Mammogram, right breast, medio-lateral oblique view. 55-year-old patient.
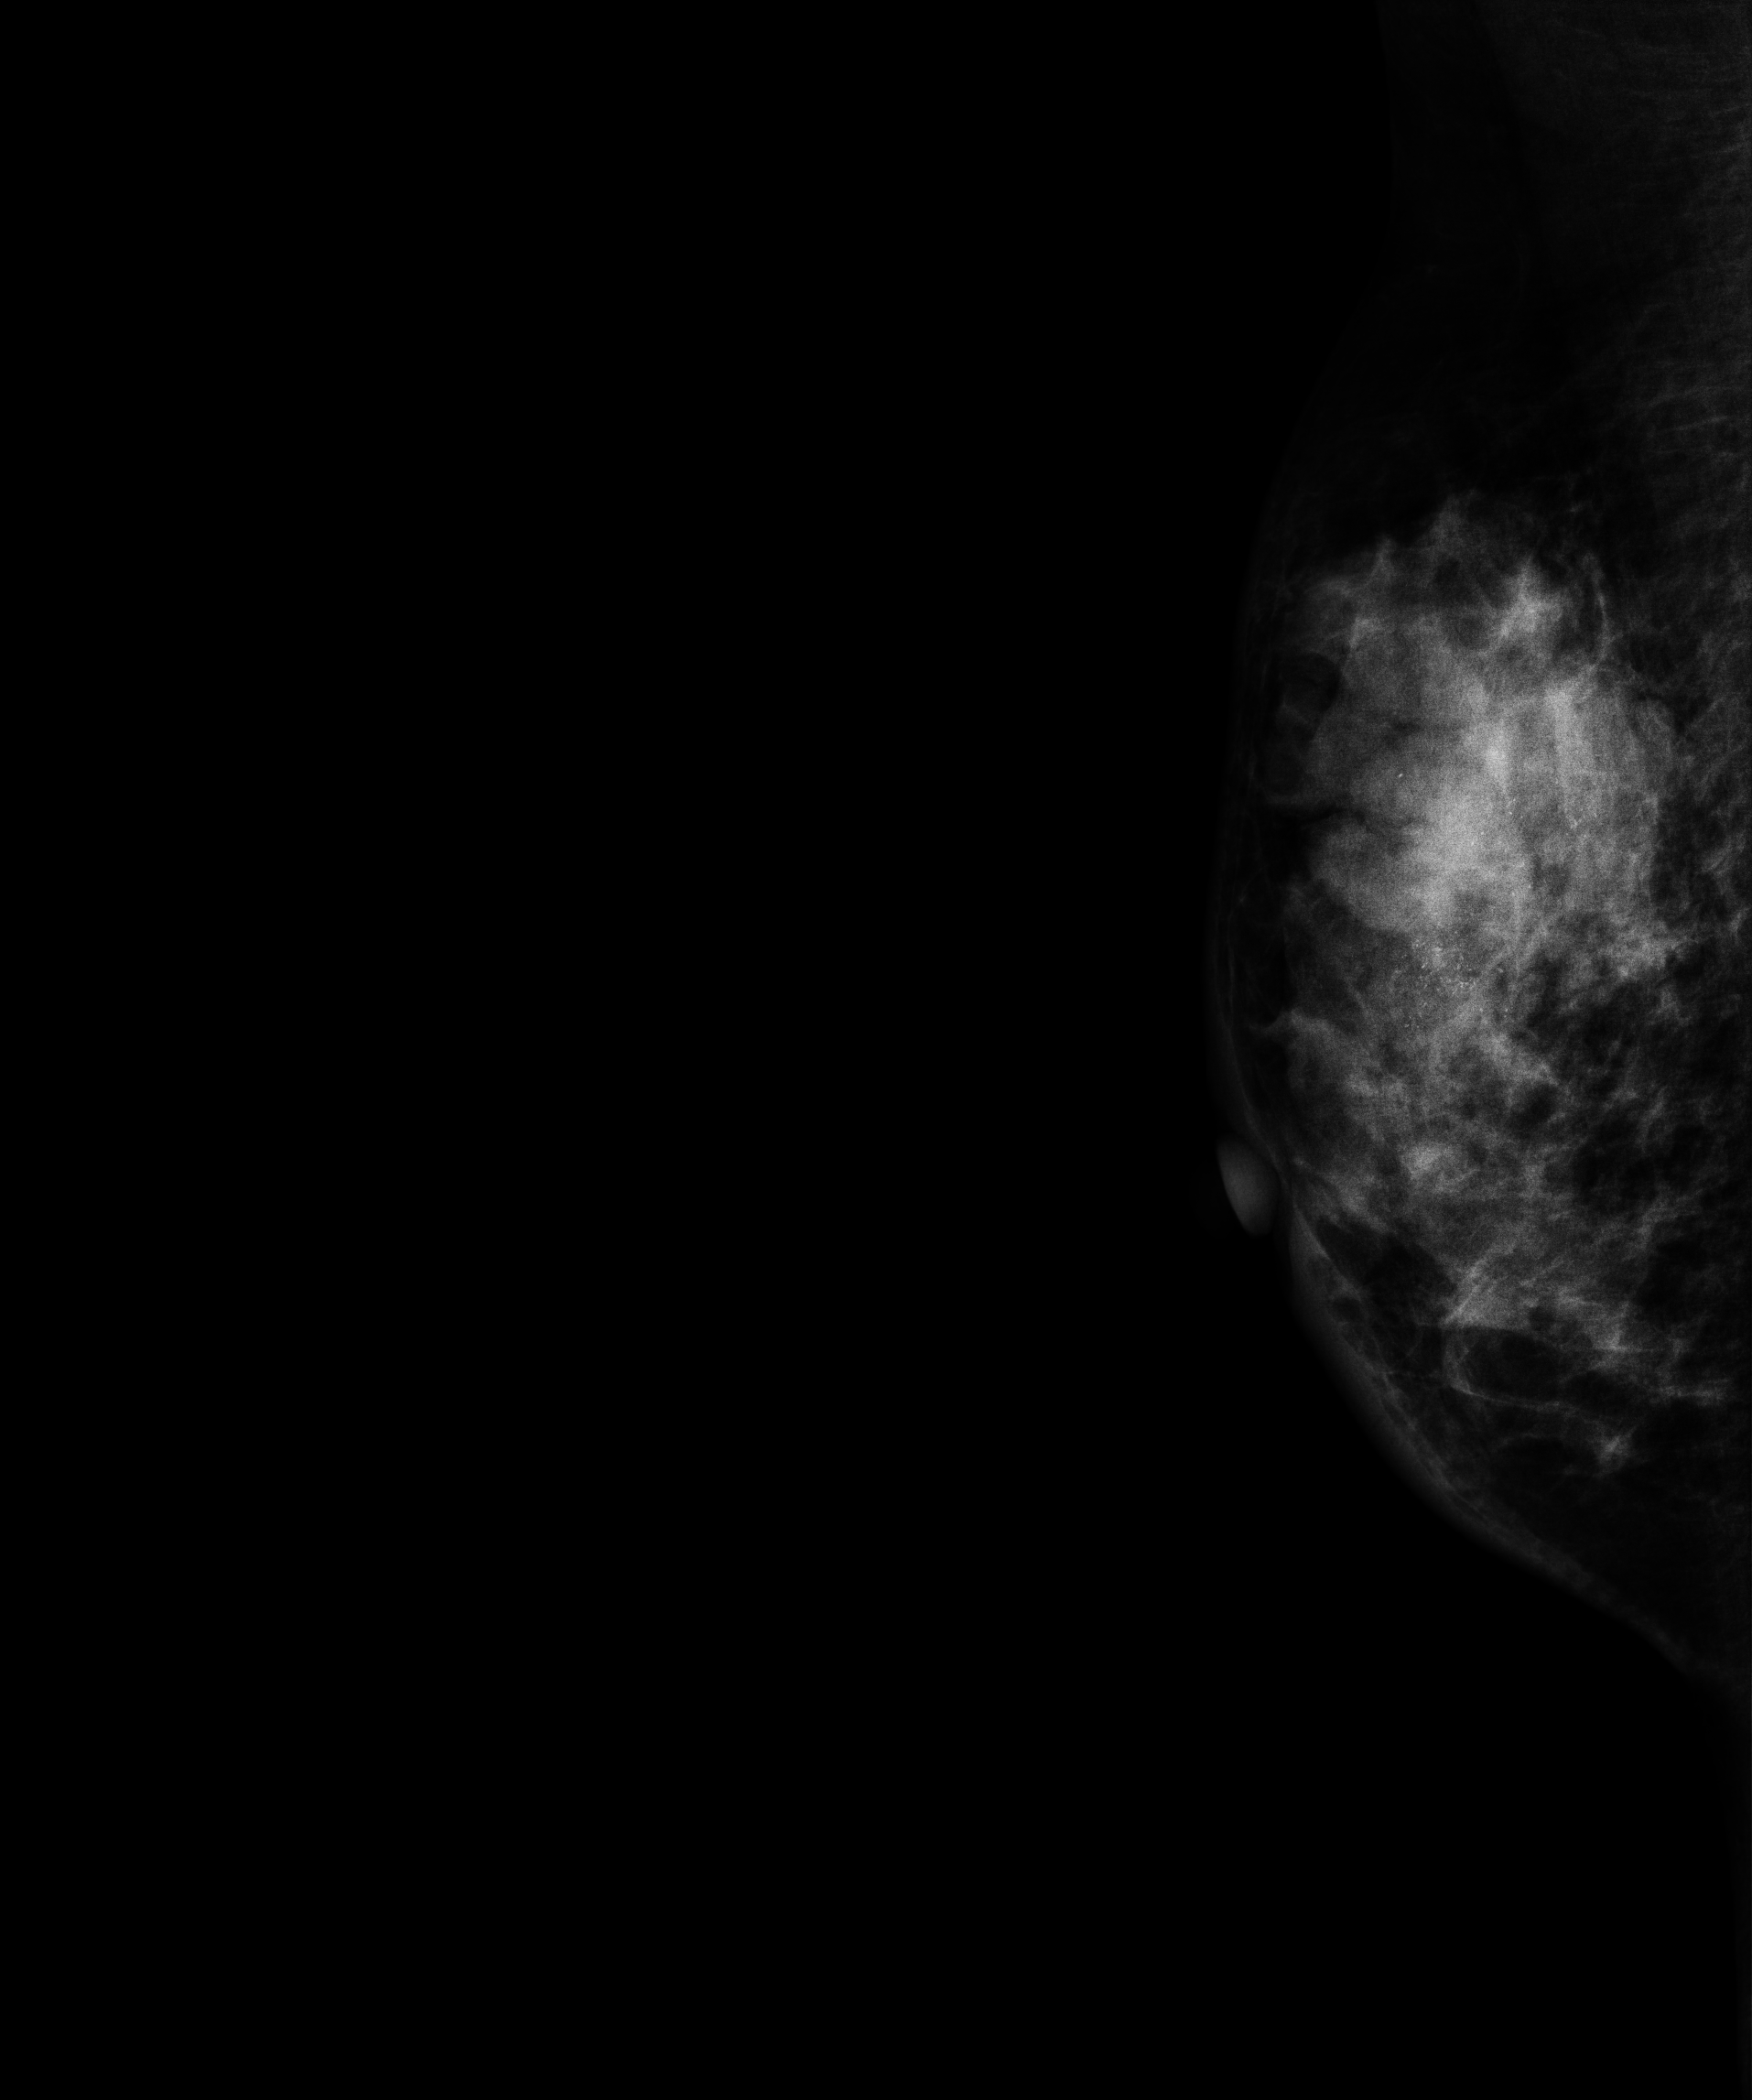
This breast has a mass and calcifications, pathology-confirmed malignant.